Right-breast mammogram, cranio-caudal. 48-year-old patient.
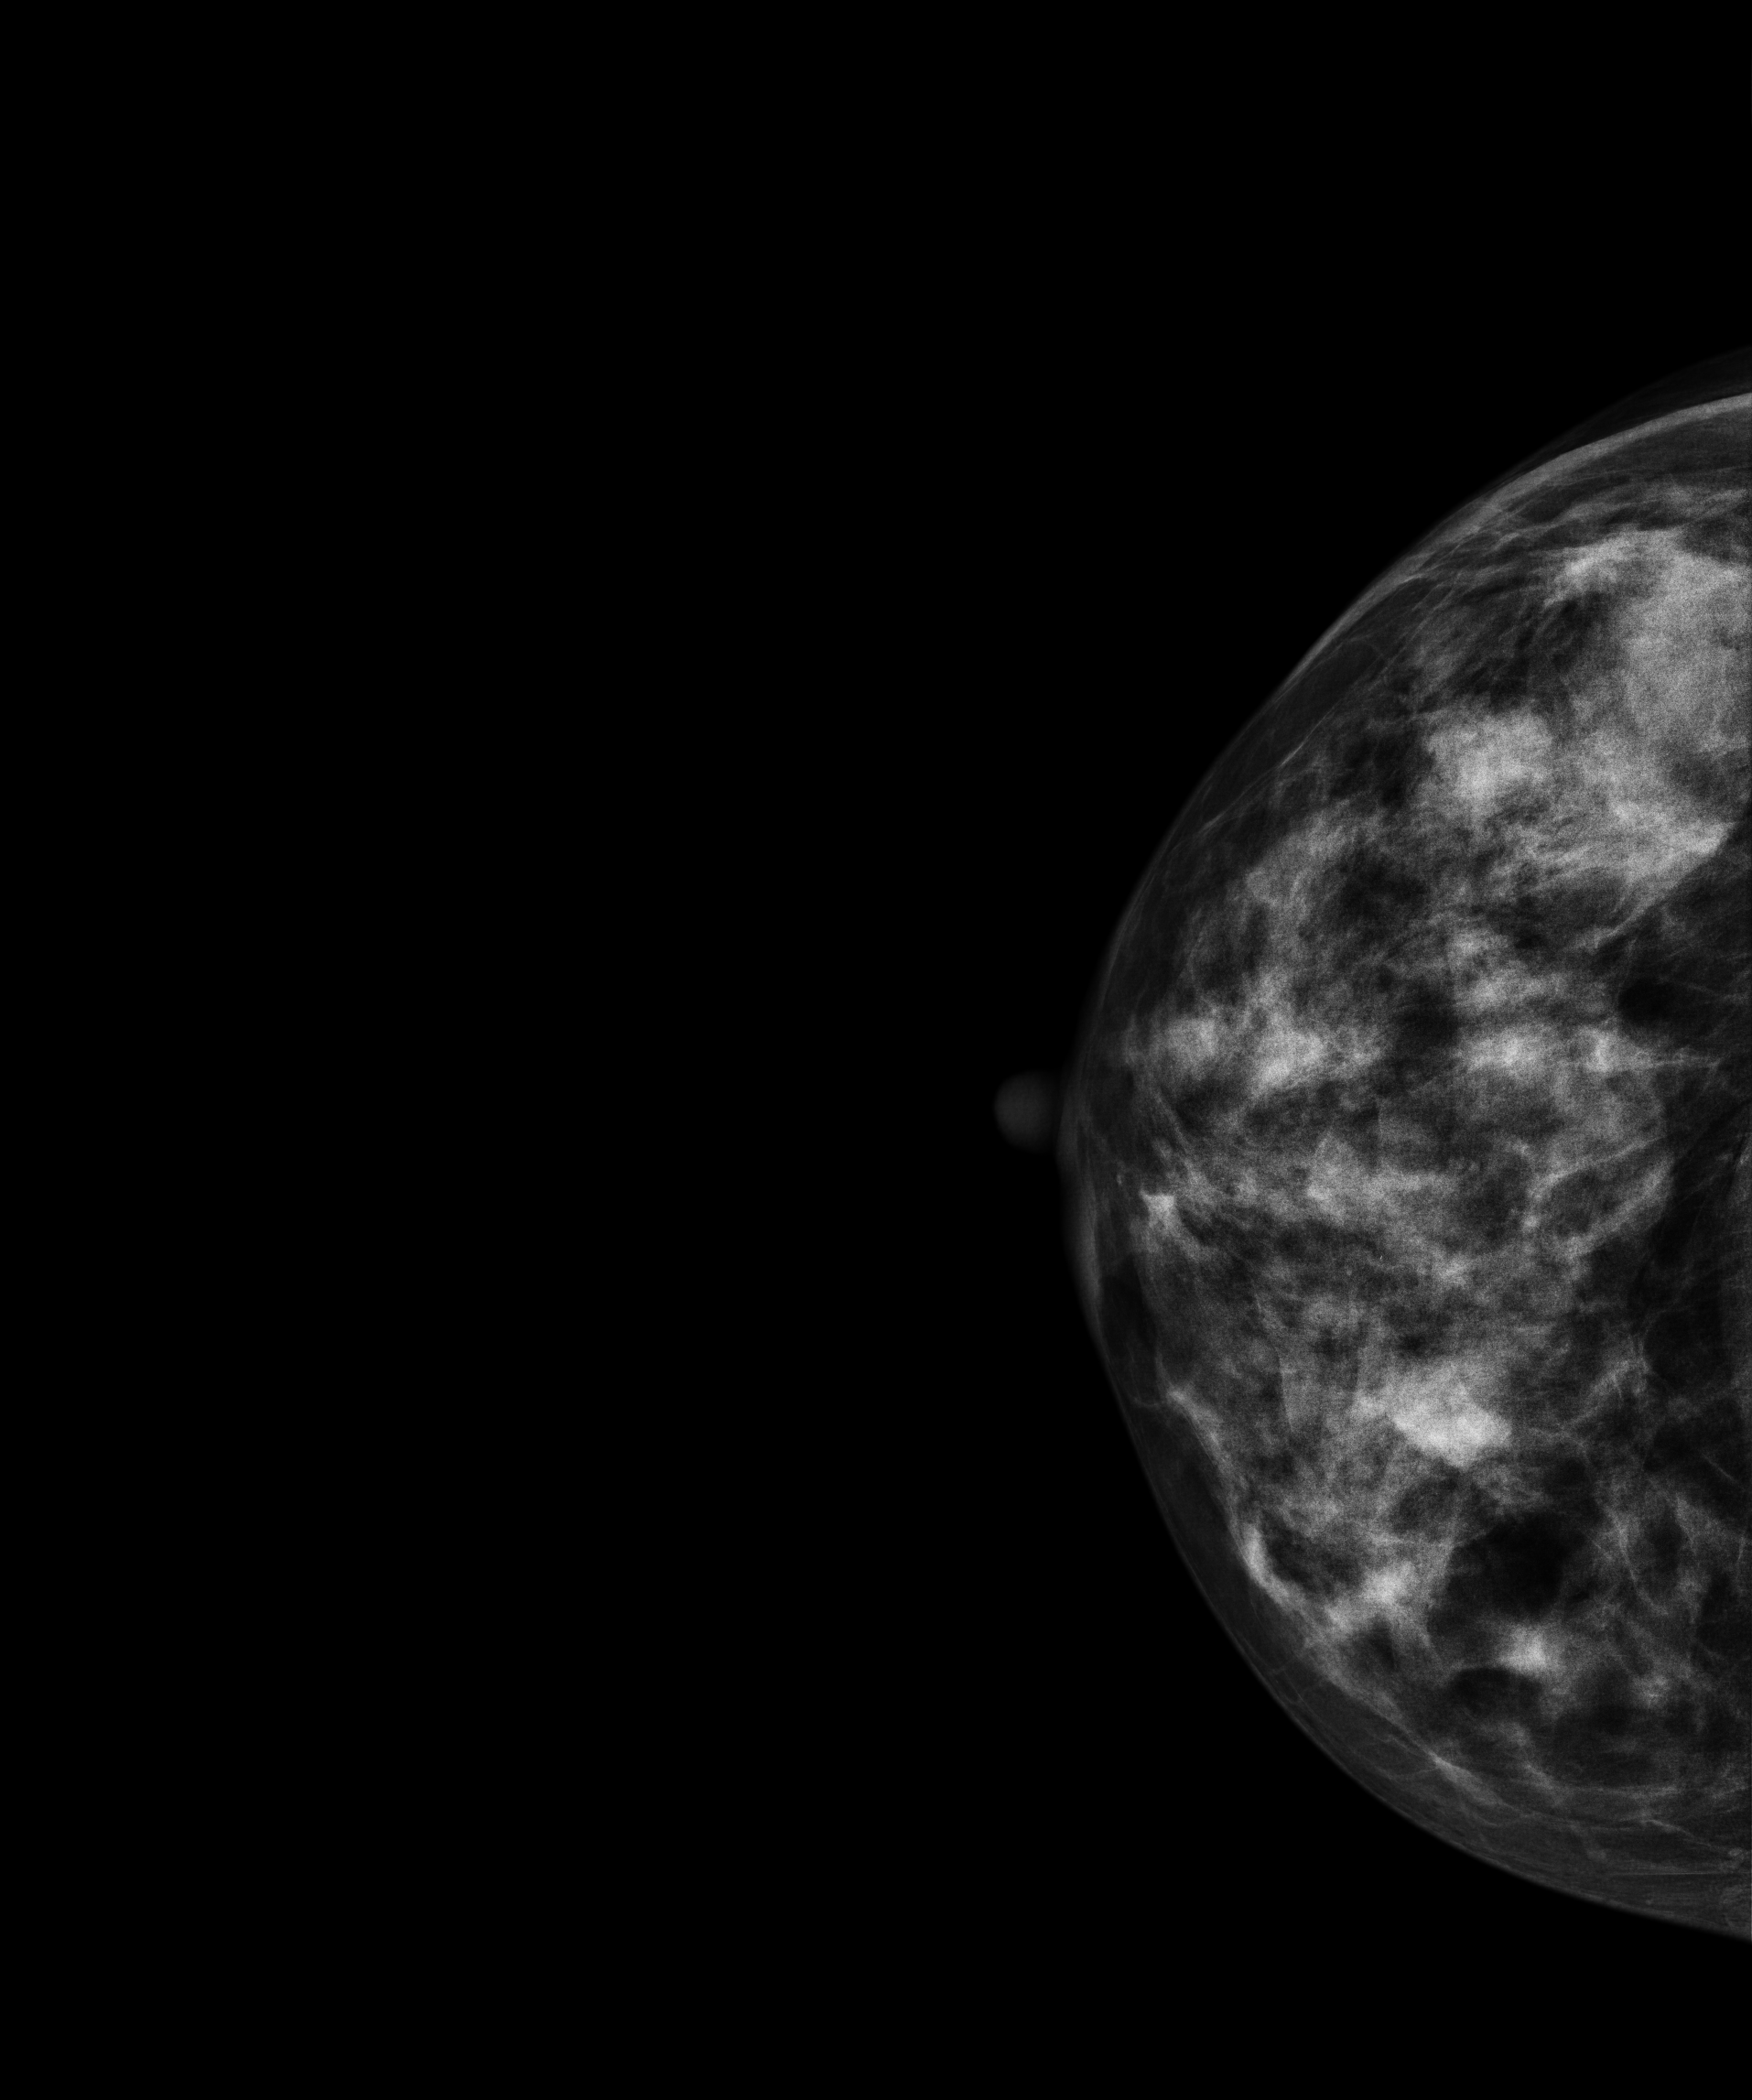
This breast has a mass, biopsy-proven benign.